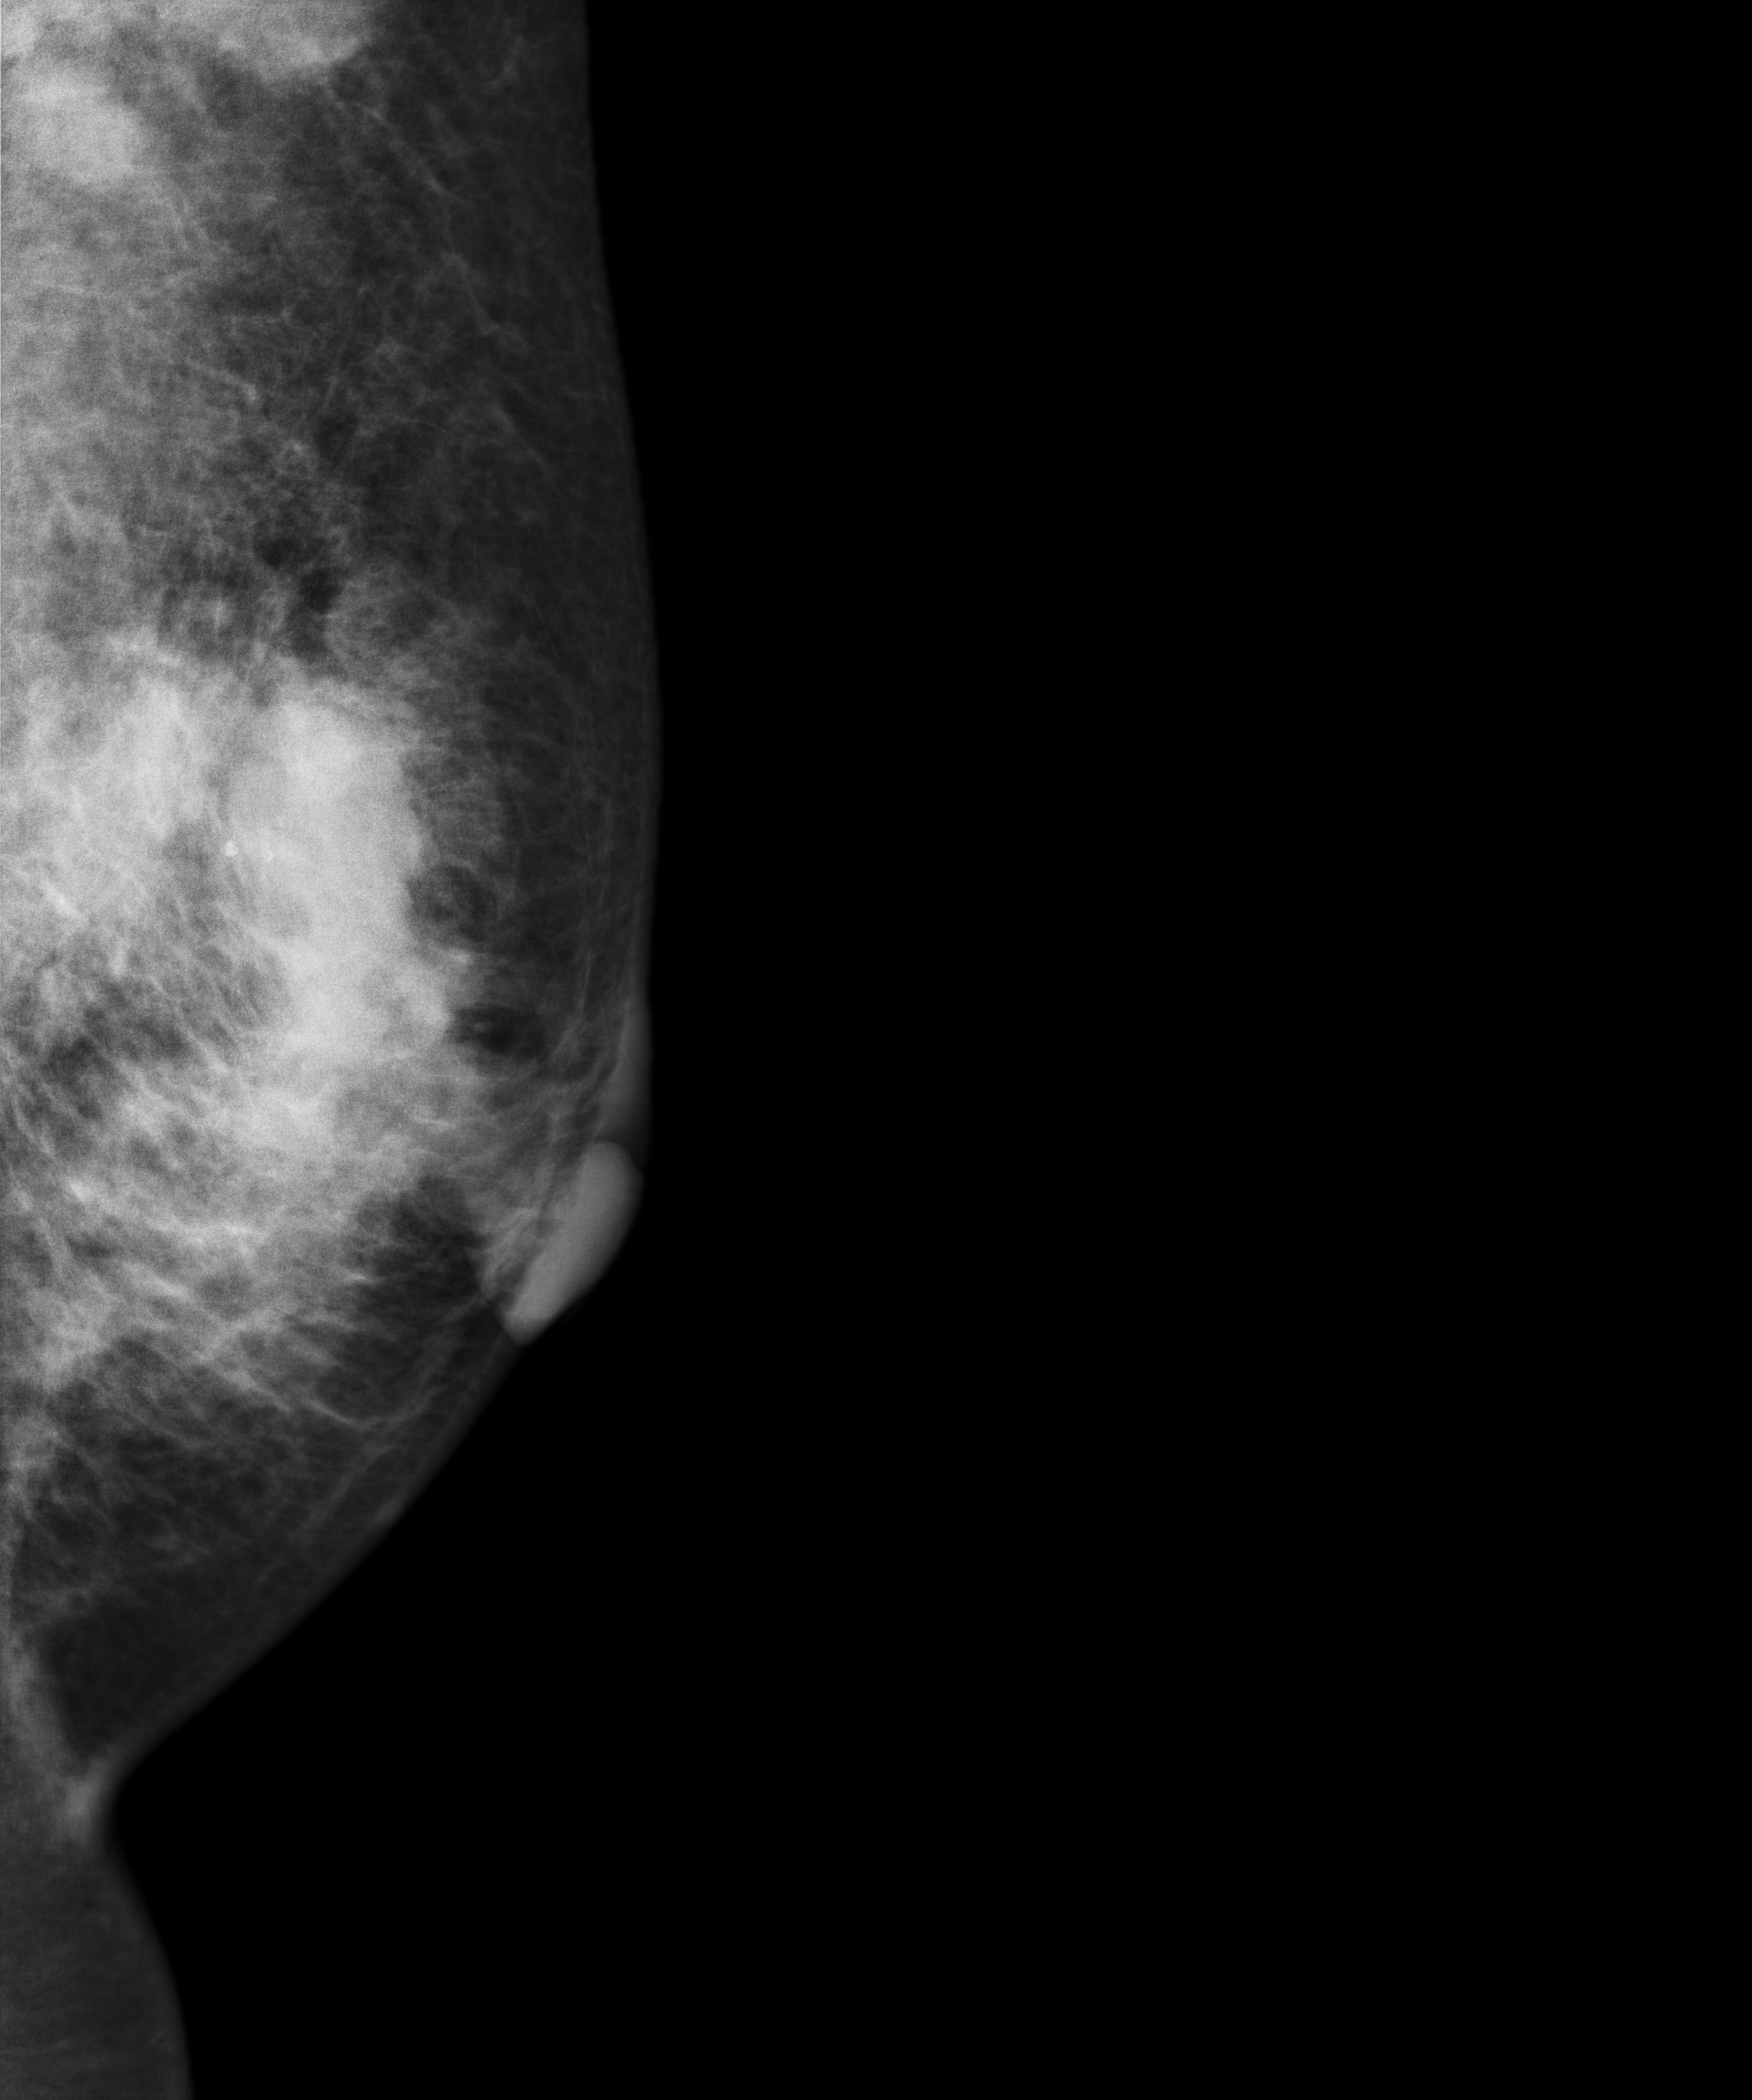
Left-breast mammogram, medio-lateral oblique. 46 y/o patient.
This breast has a mass, biopsy-confirmed malignant. Molecular subtype: luminal B.